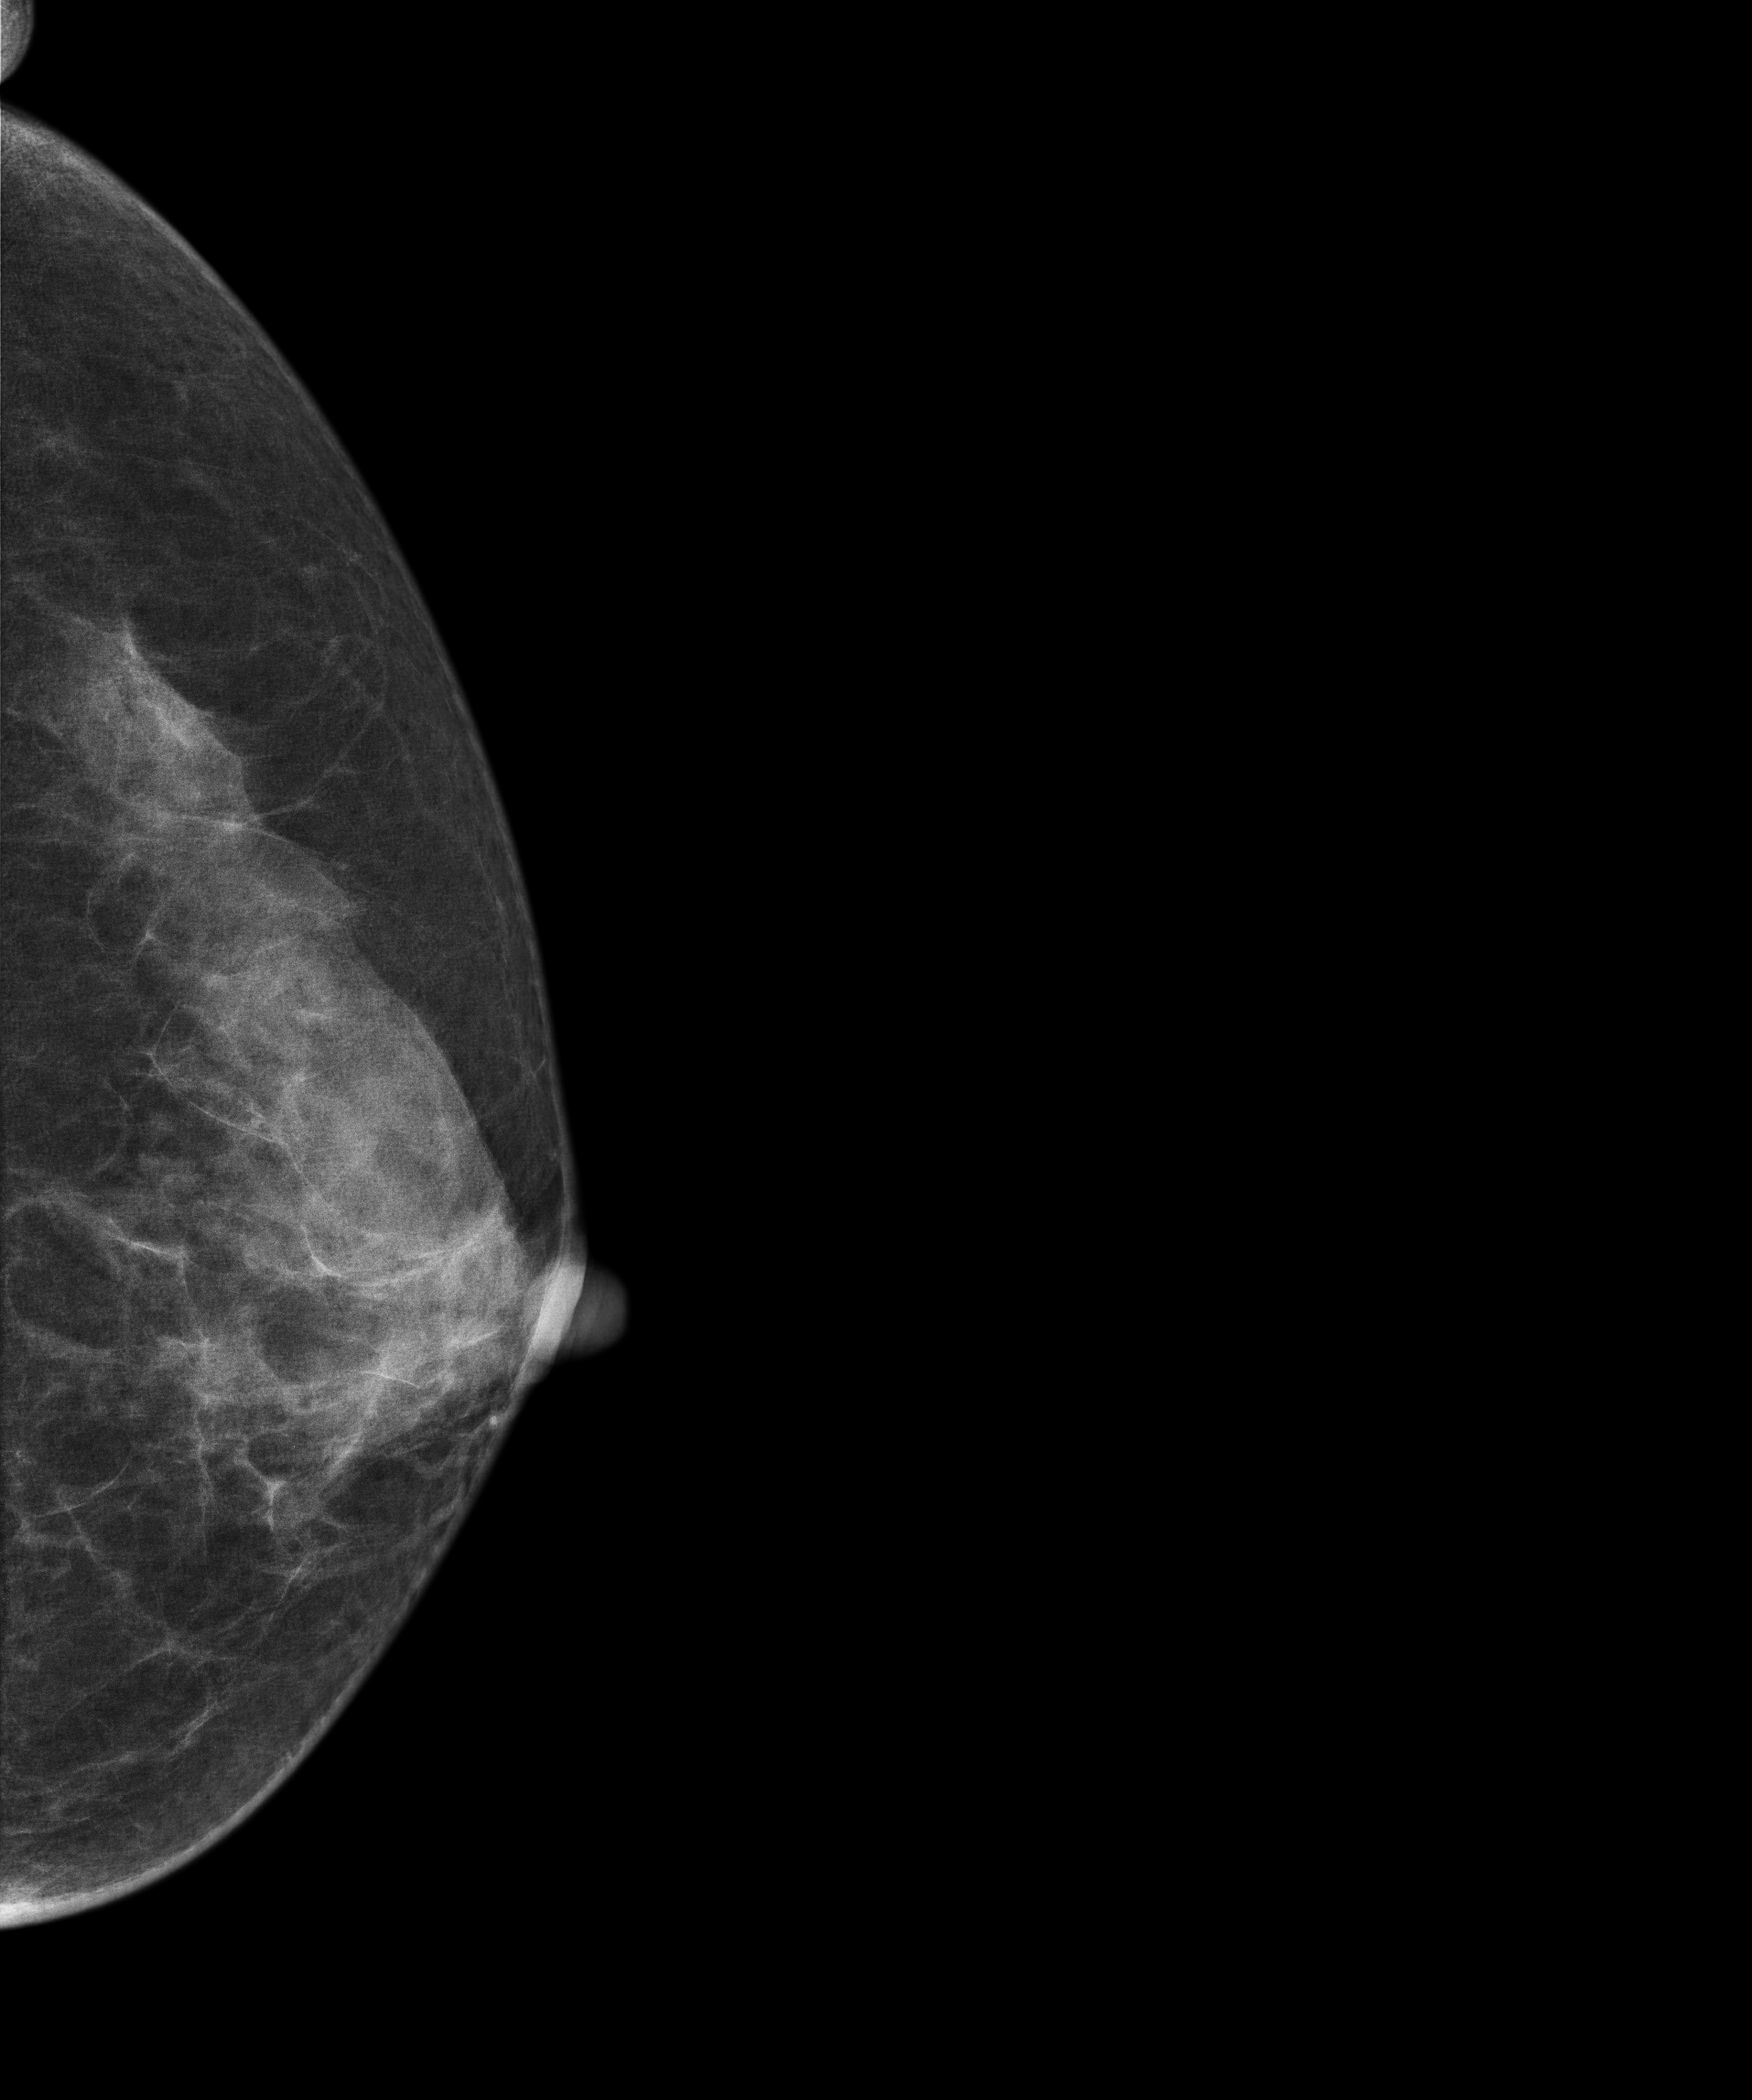
Mammogram — left CC. 57 y/o patient.
Contralateral breast — no documented abnormality on this side.